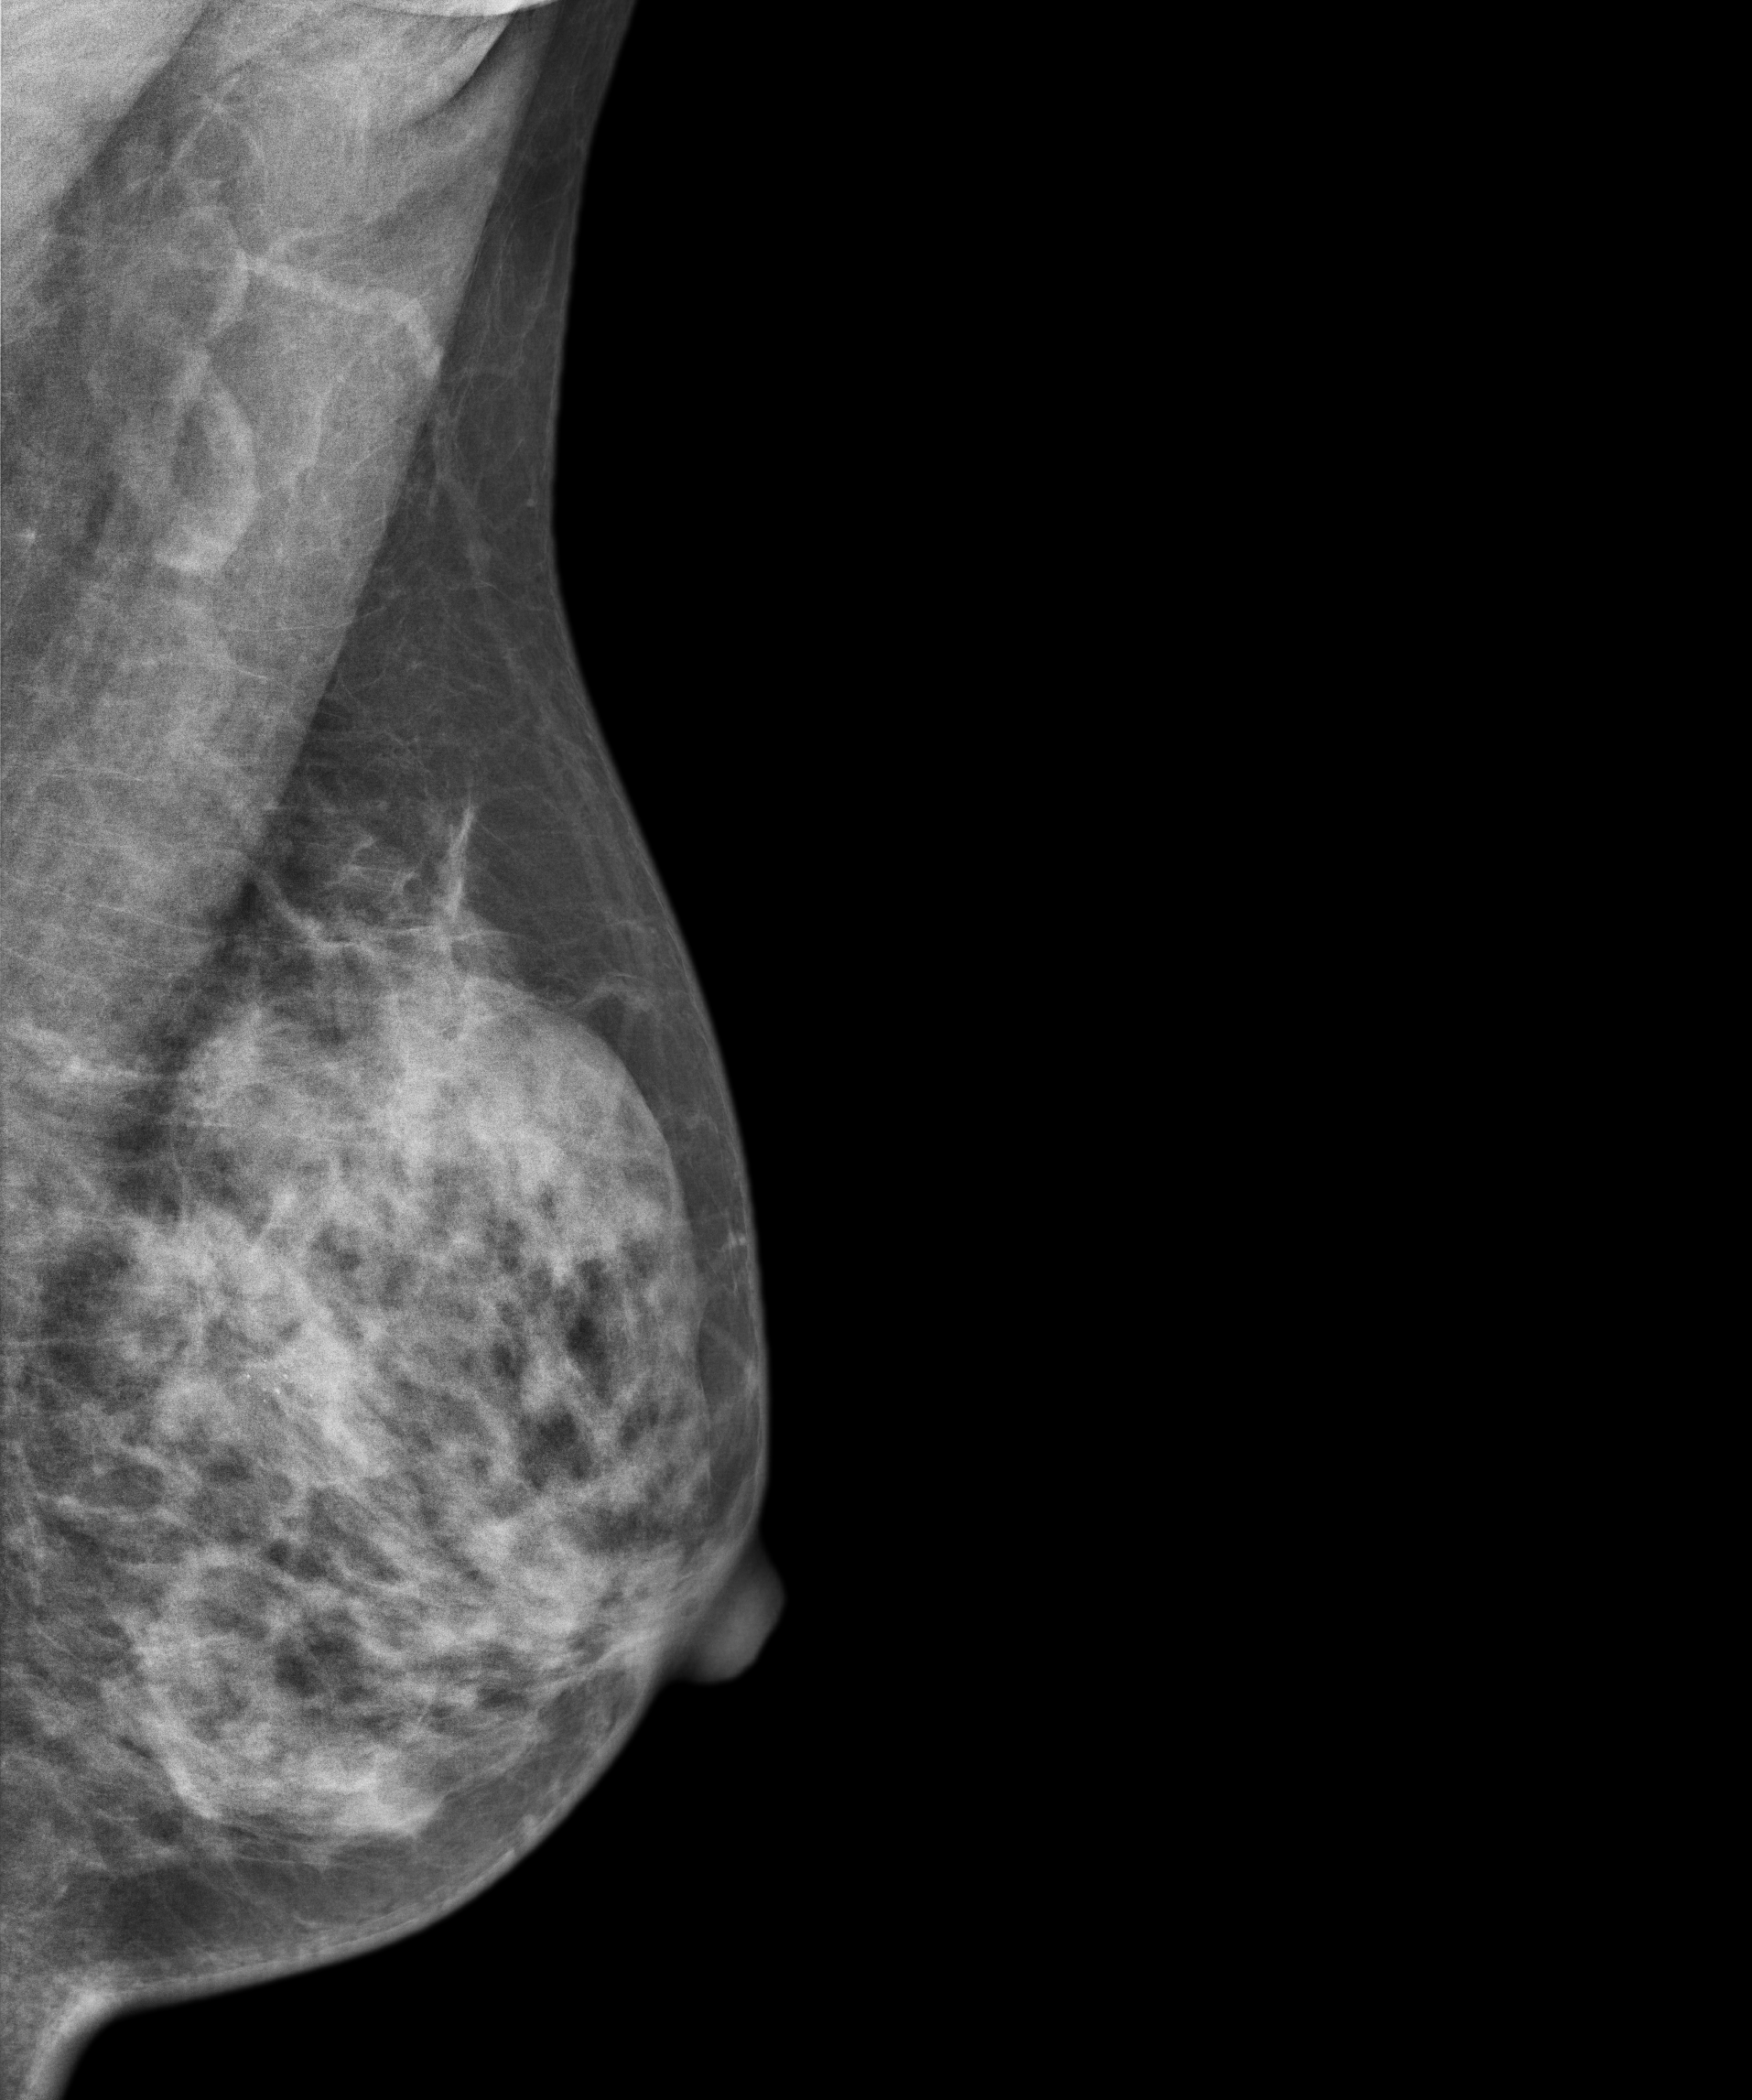
Mammogram — left MLO. Patient age 39.
This breast has calcifications, biopsy-confirmed malignant.